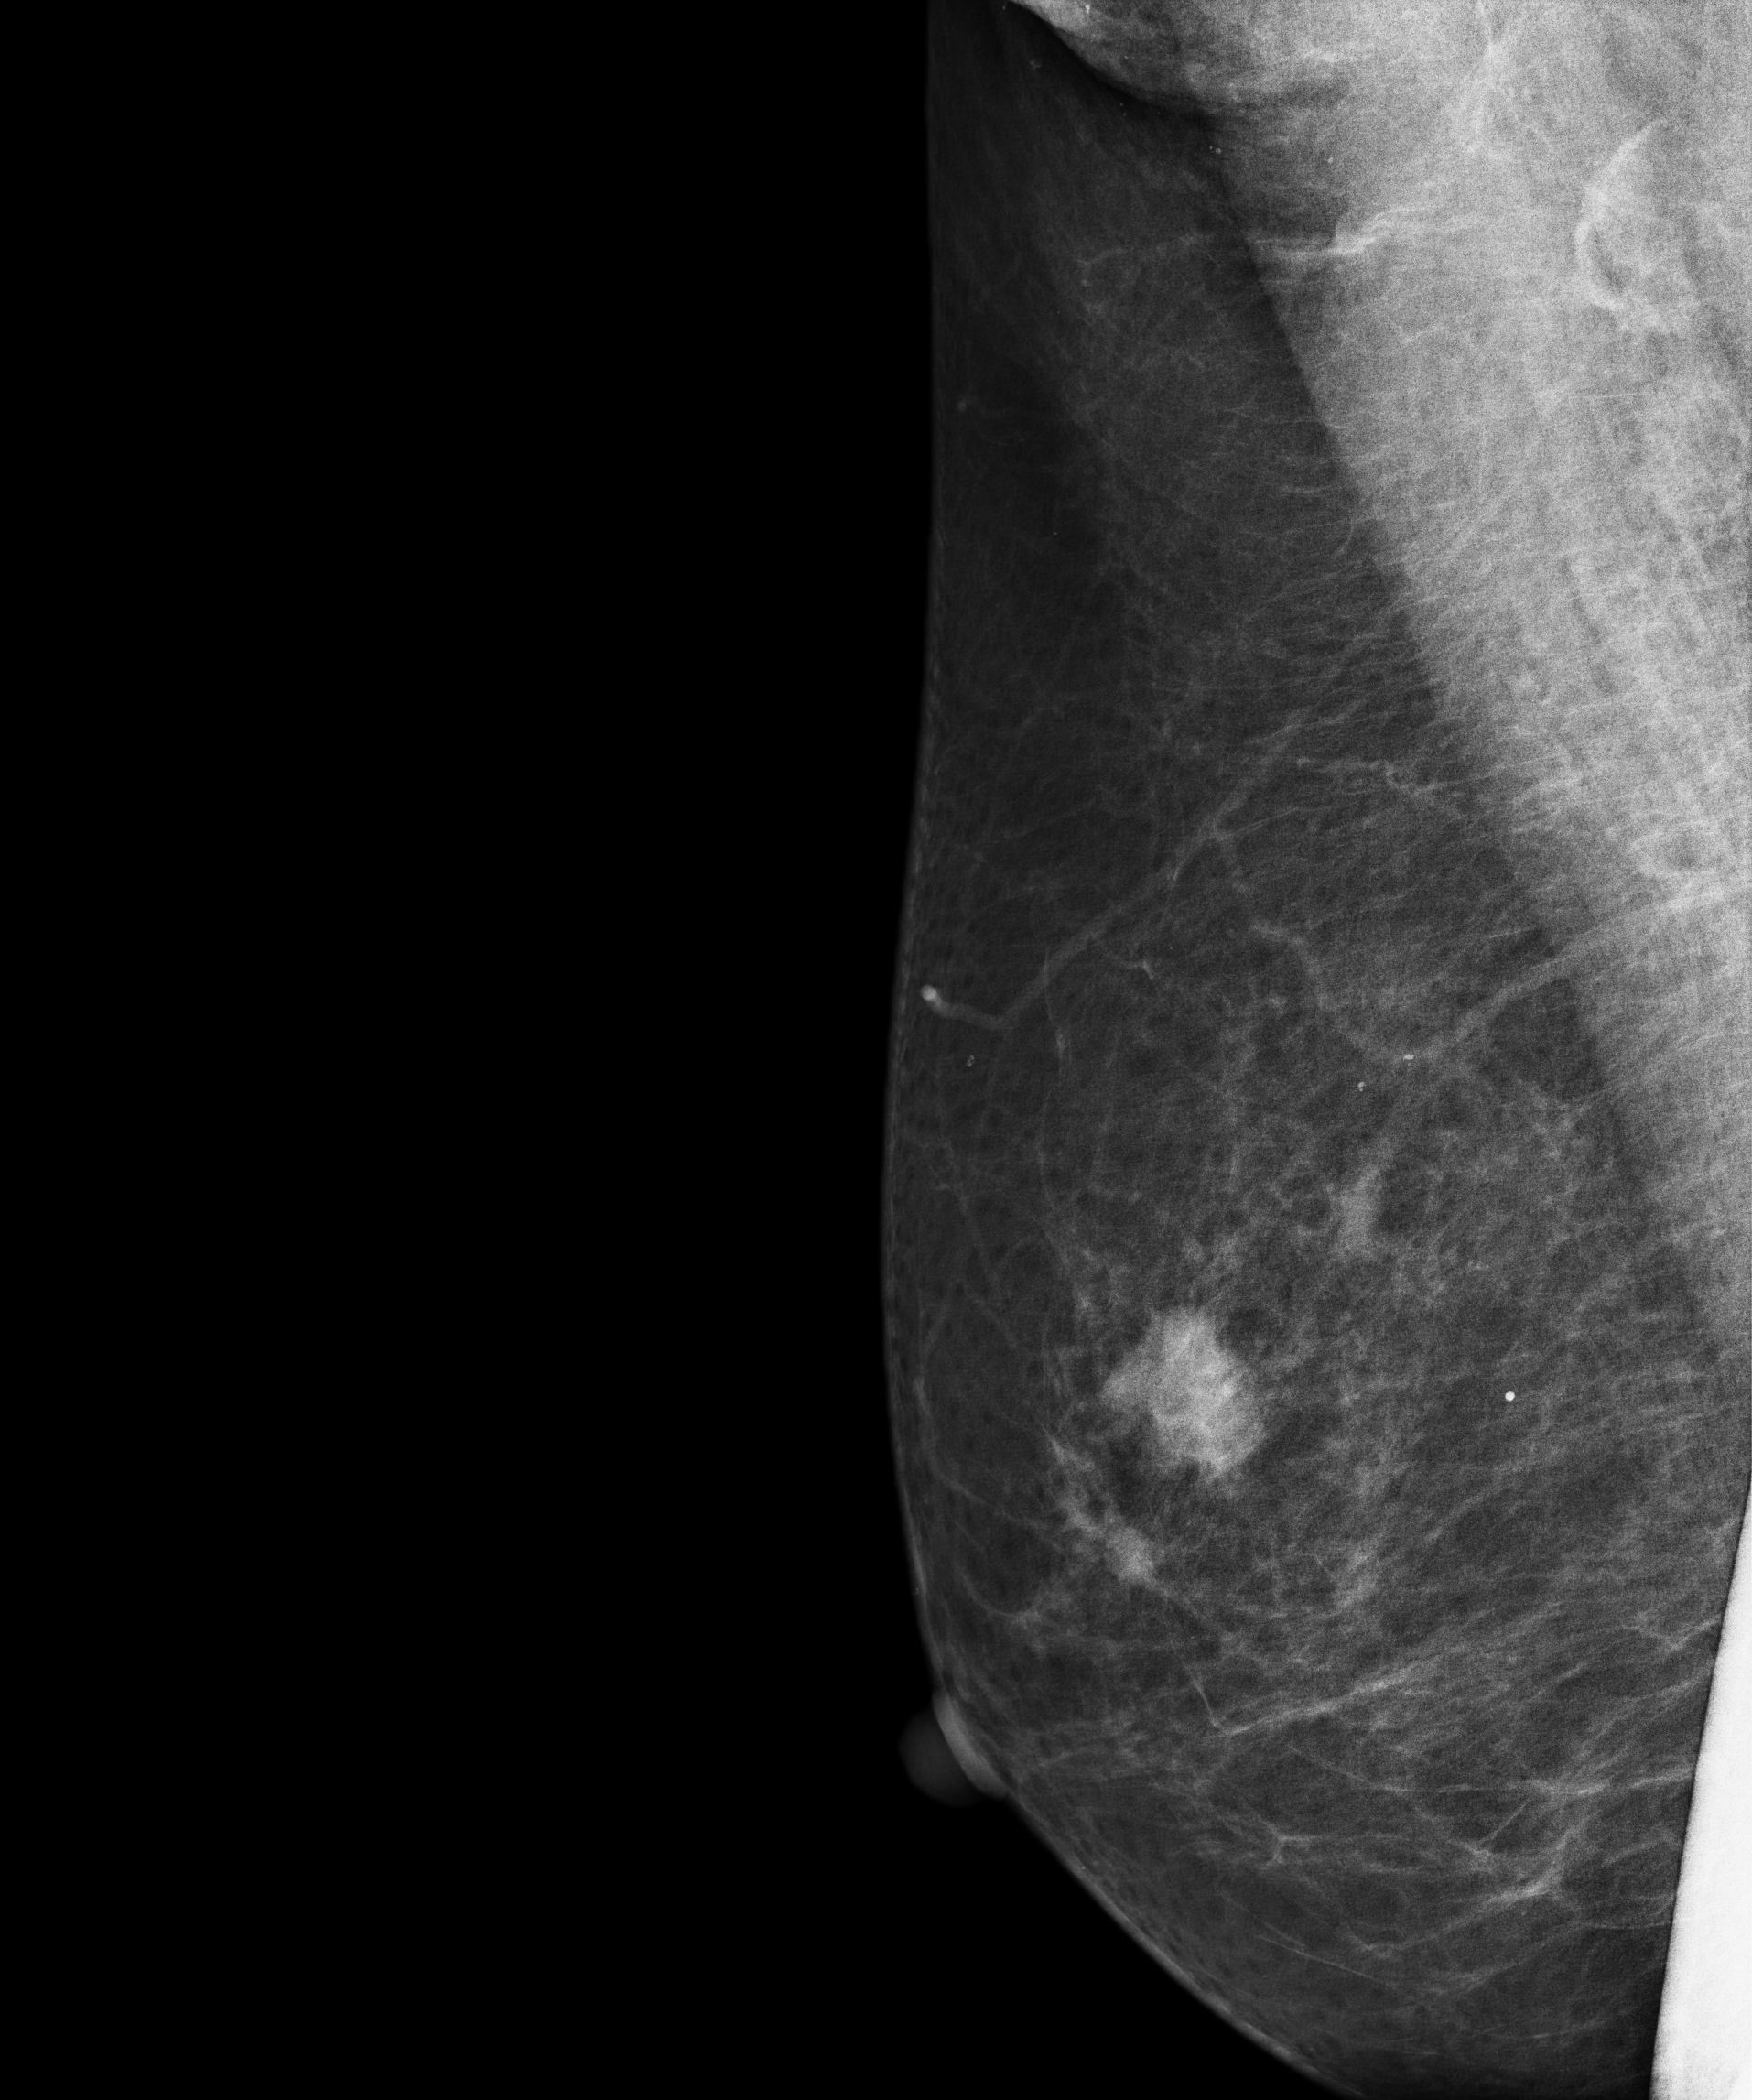
Right-breast mammogram, MLO. 61 y/o patient.
This breast has a mass, biopsy-proven malignant. Molecular subtype: luminal B.